Cranio-caudal mammogram of the right breast. 45 y/o patient.
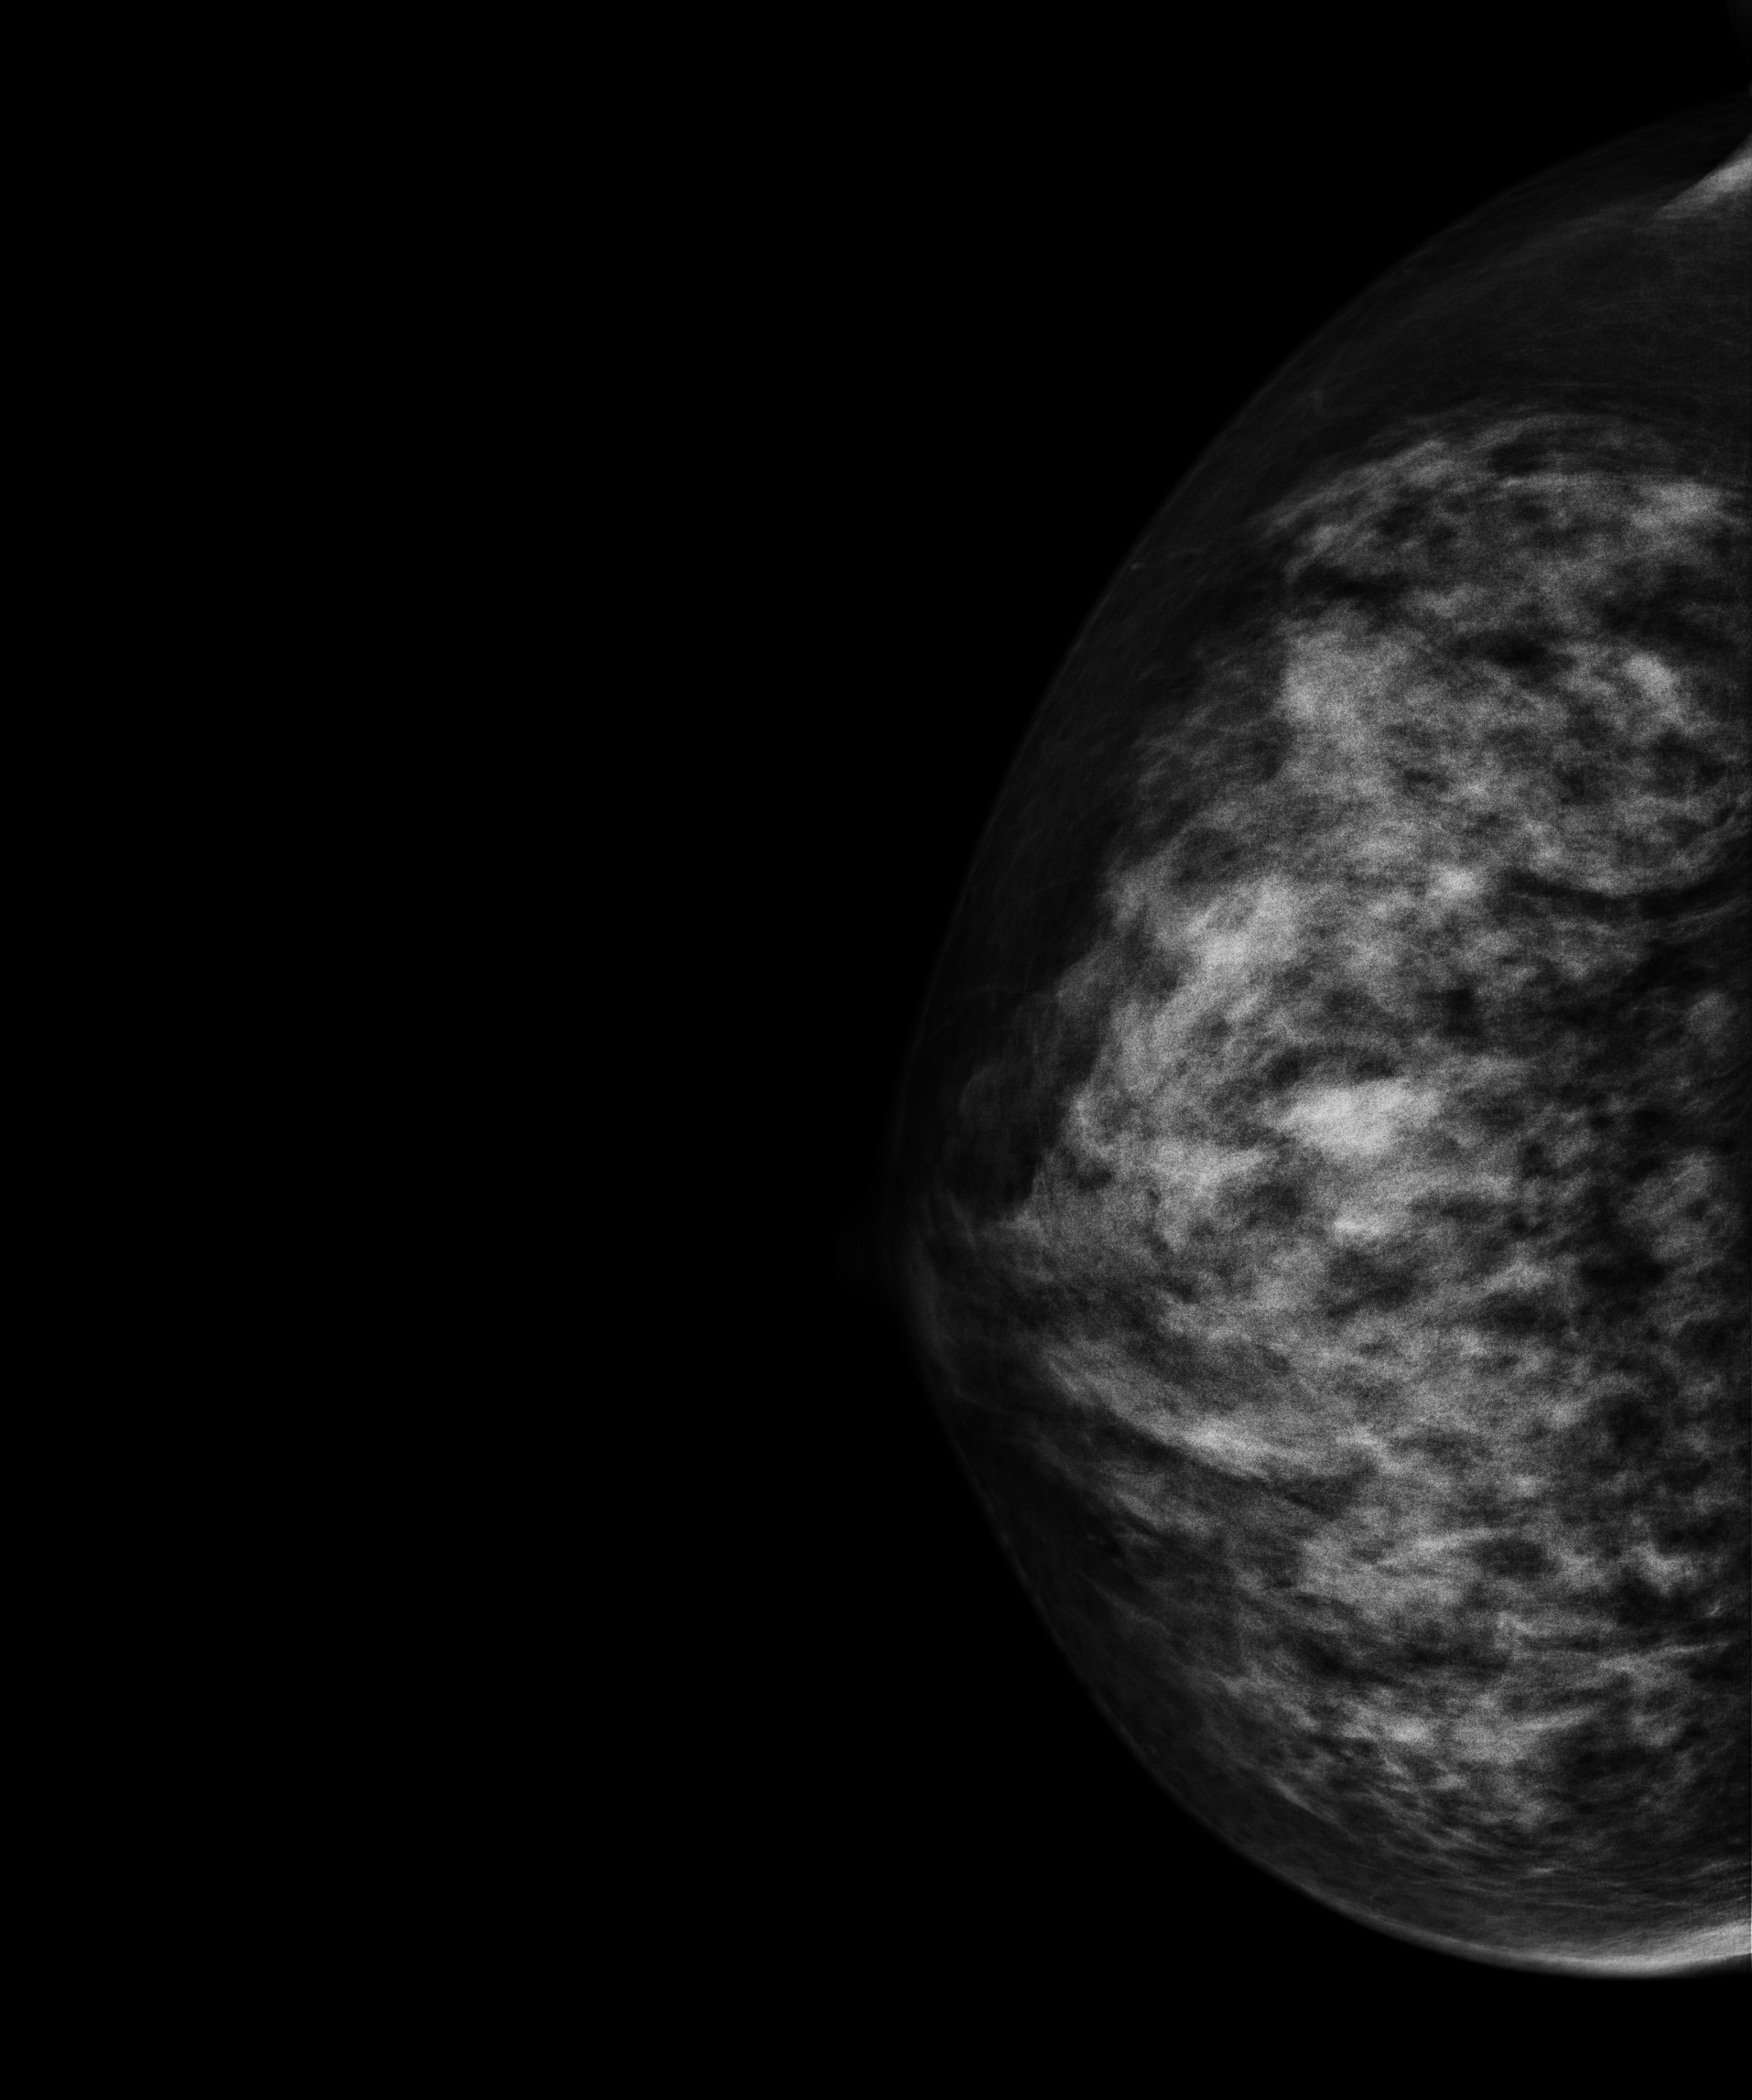
Contralateral breast — no documented abnormality on this side.